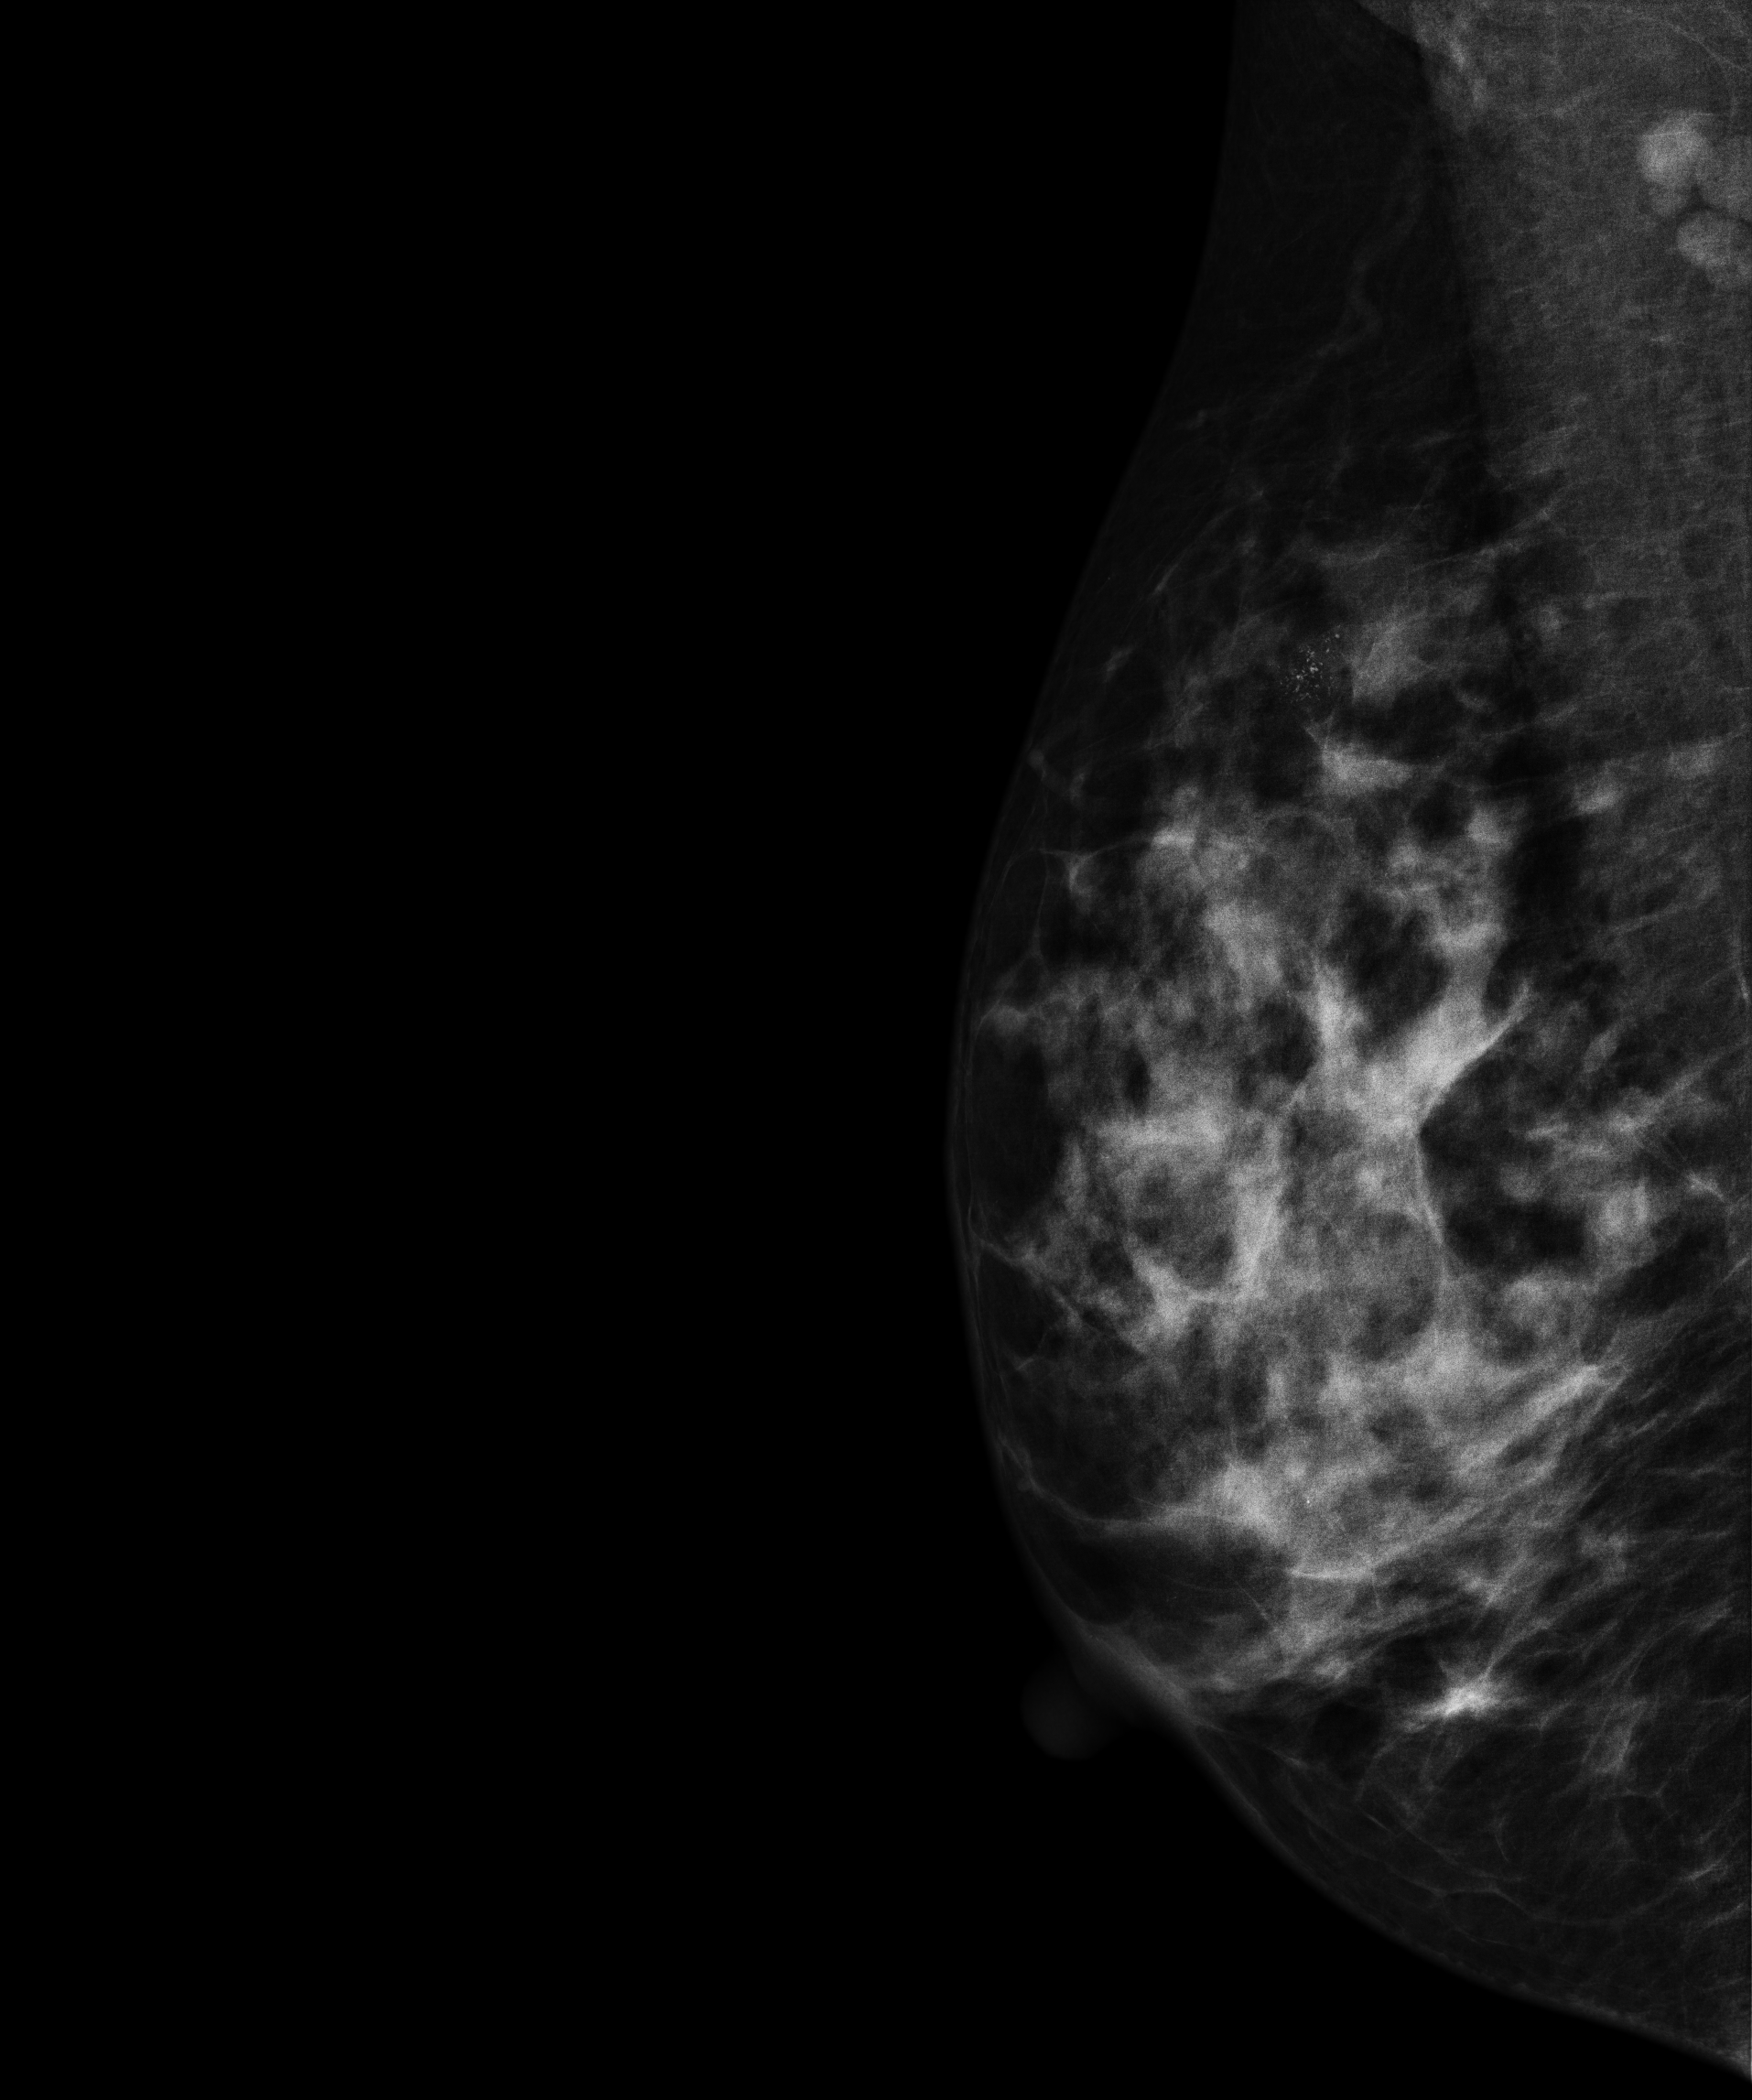
Mammogram — right medio-lateral oblique. 32 y/o patient.
This breast has a mass and calcifications, biopsy-proven malignant.